Mammogram, left breast, medio-lateral oblique view. 31-year-old patient.
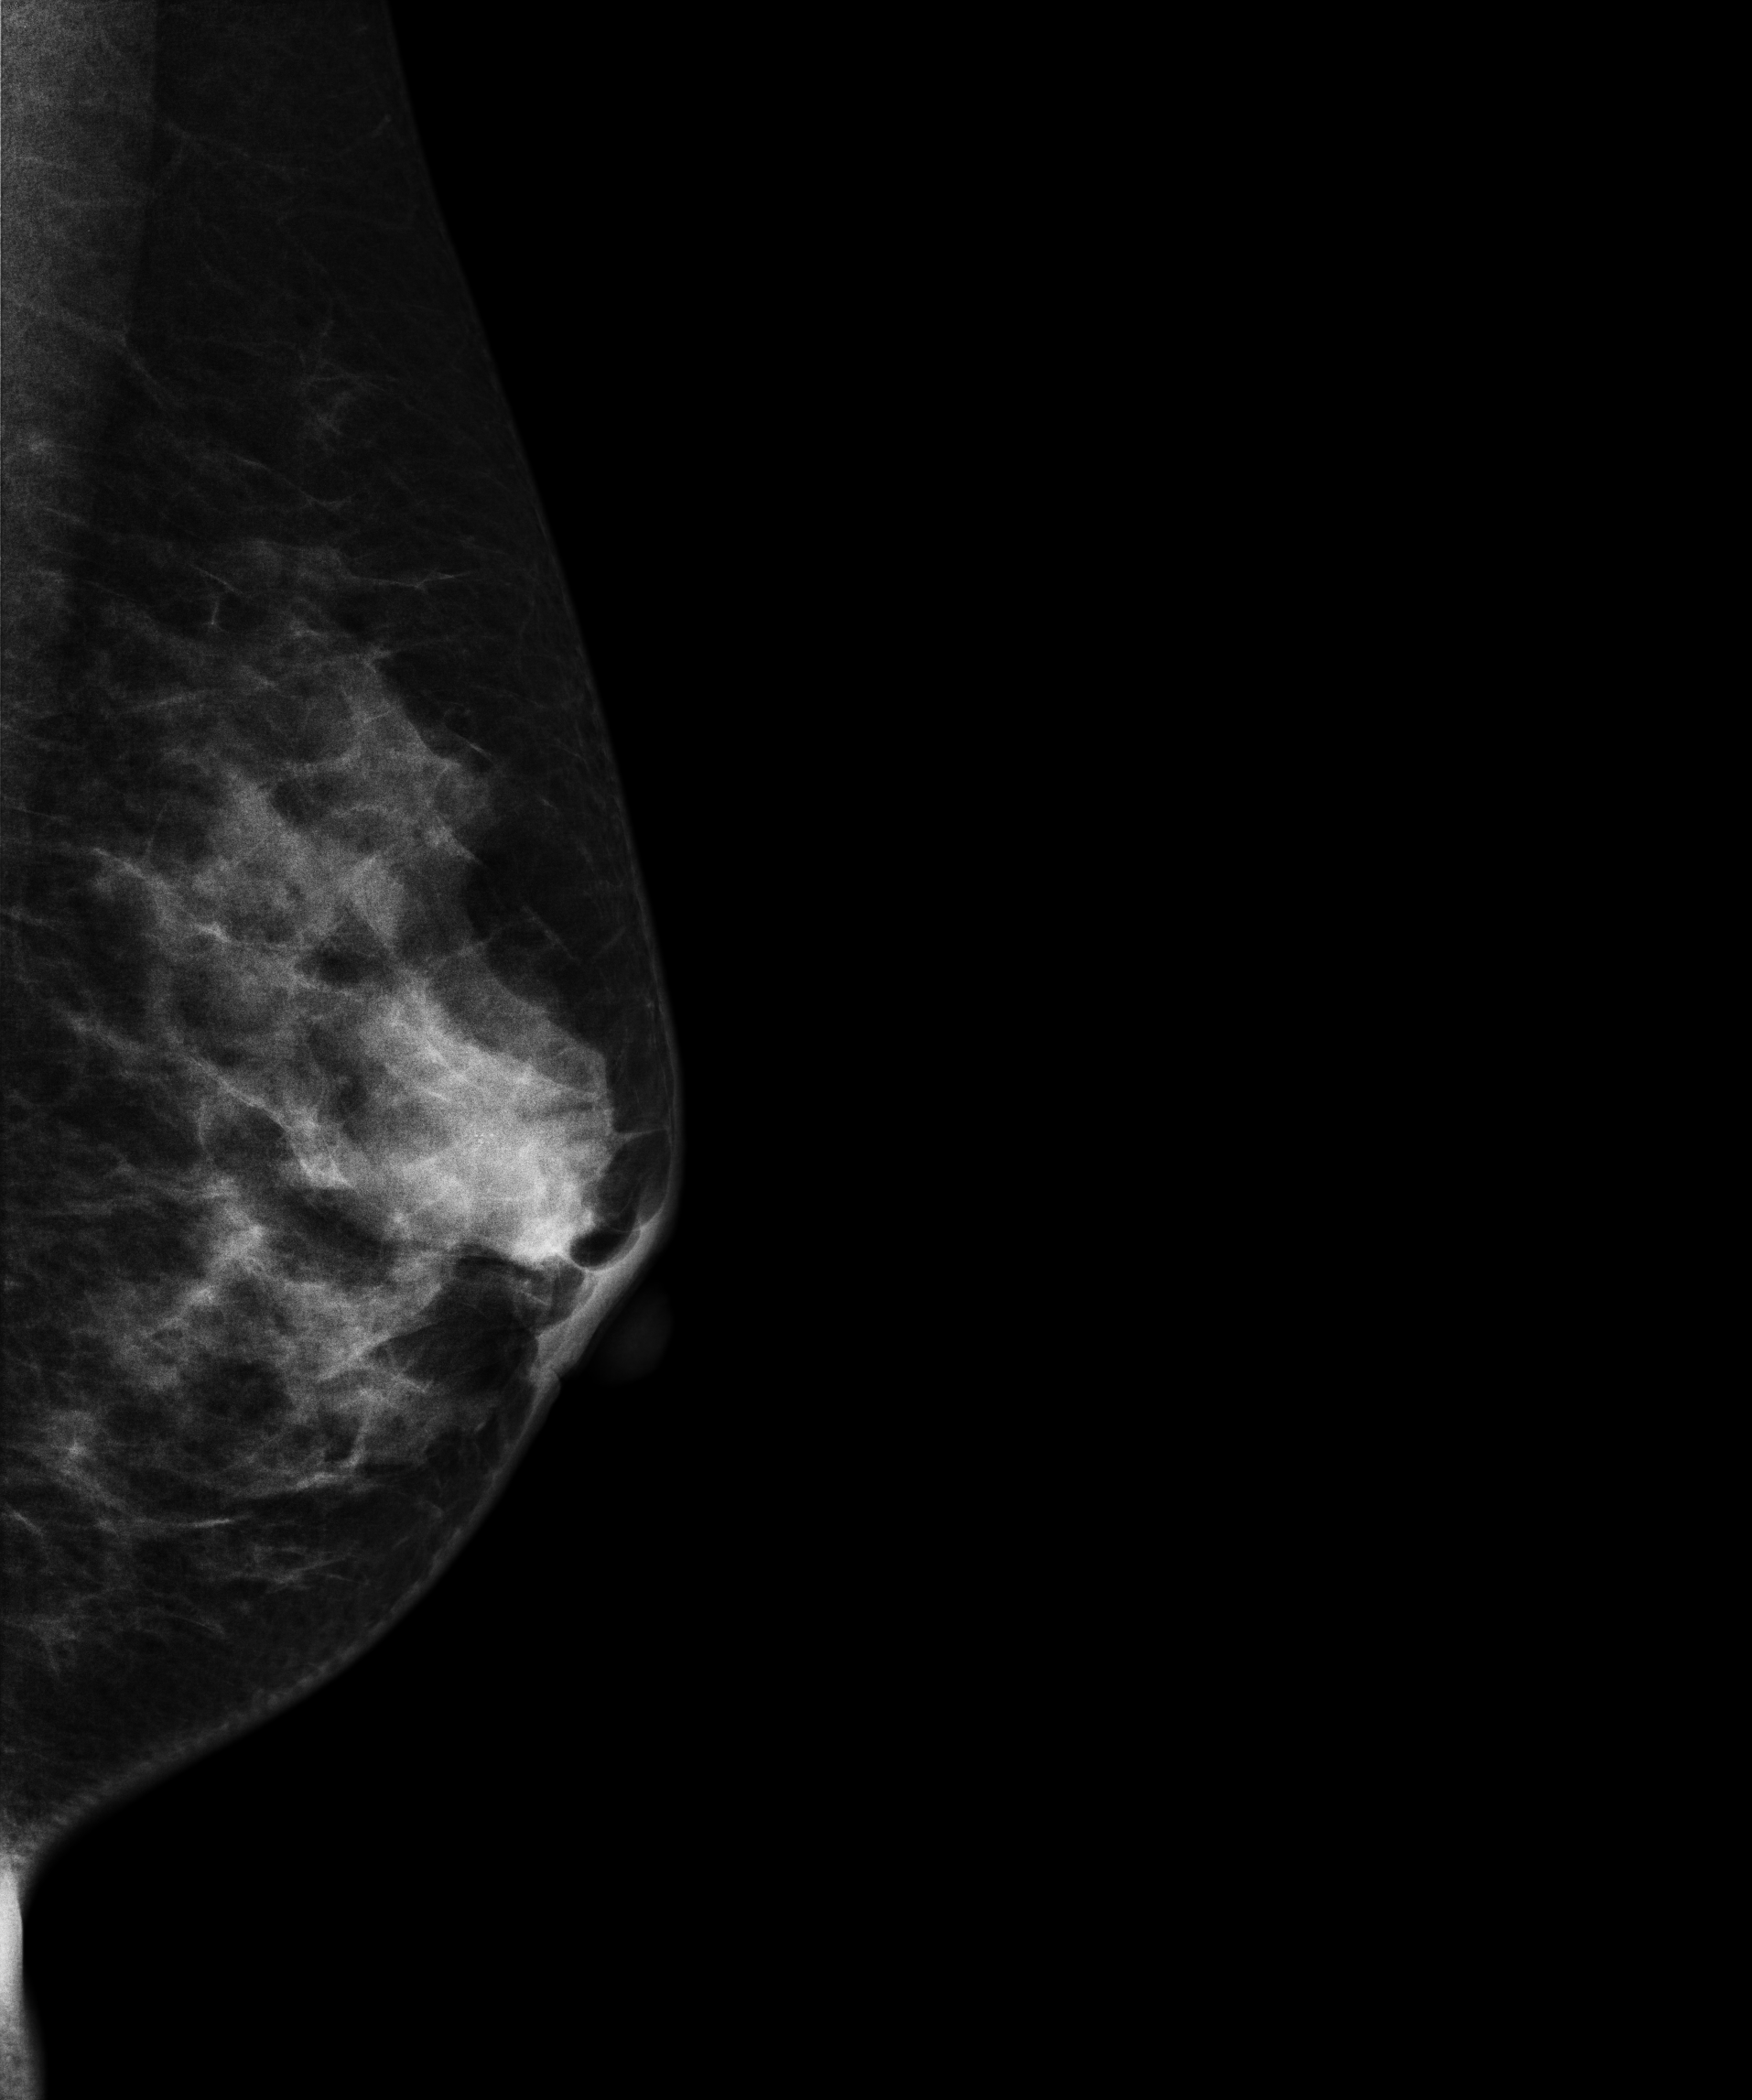
This breast has a mass and calcifications, pathology-confirmed malignant.